Mammogram — left medio-lateral oblique. Patient age 42.
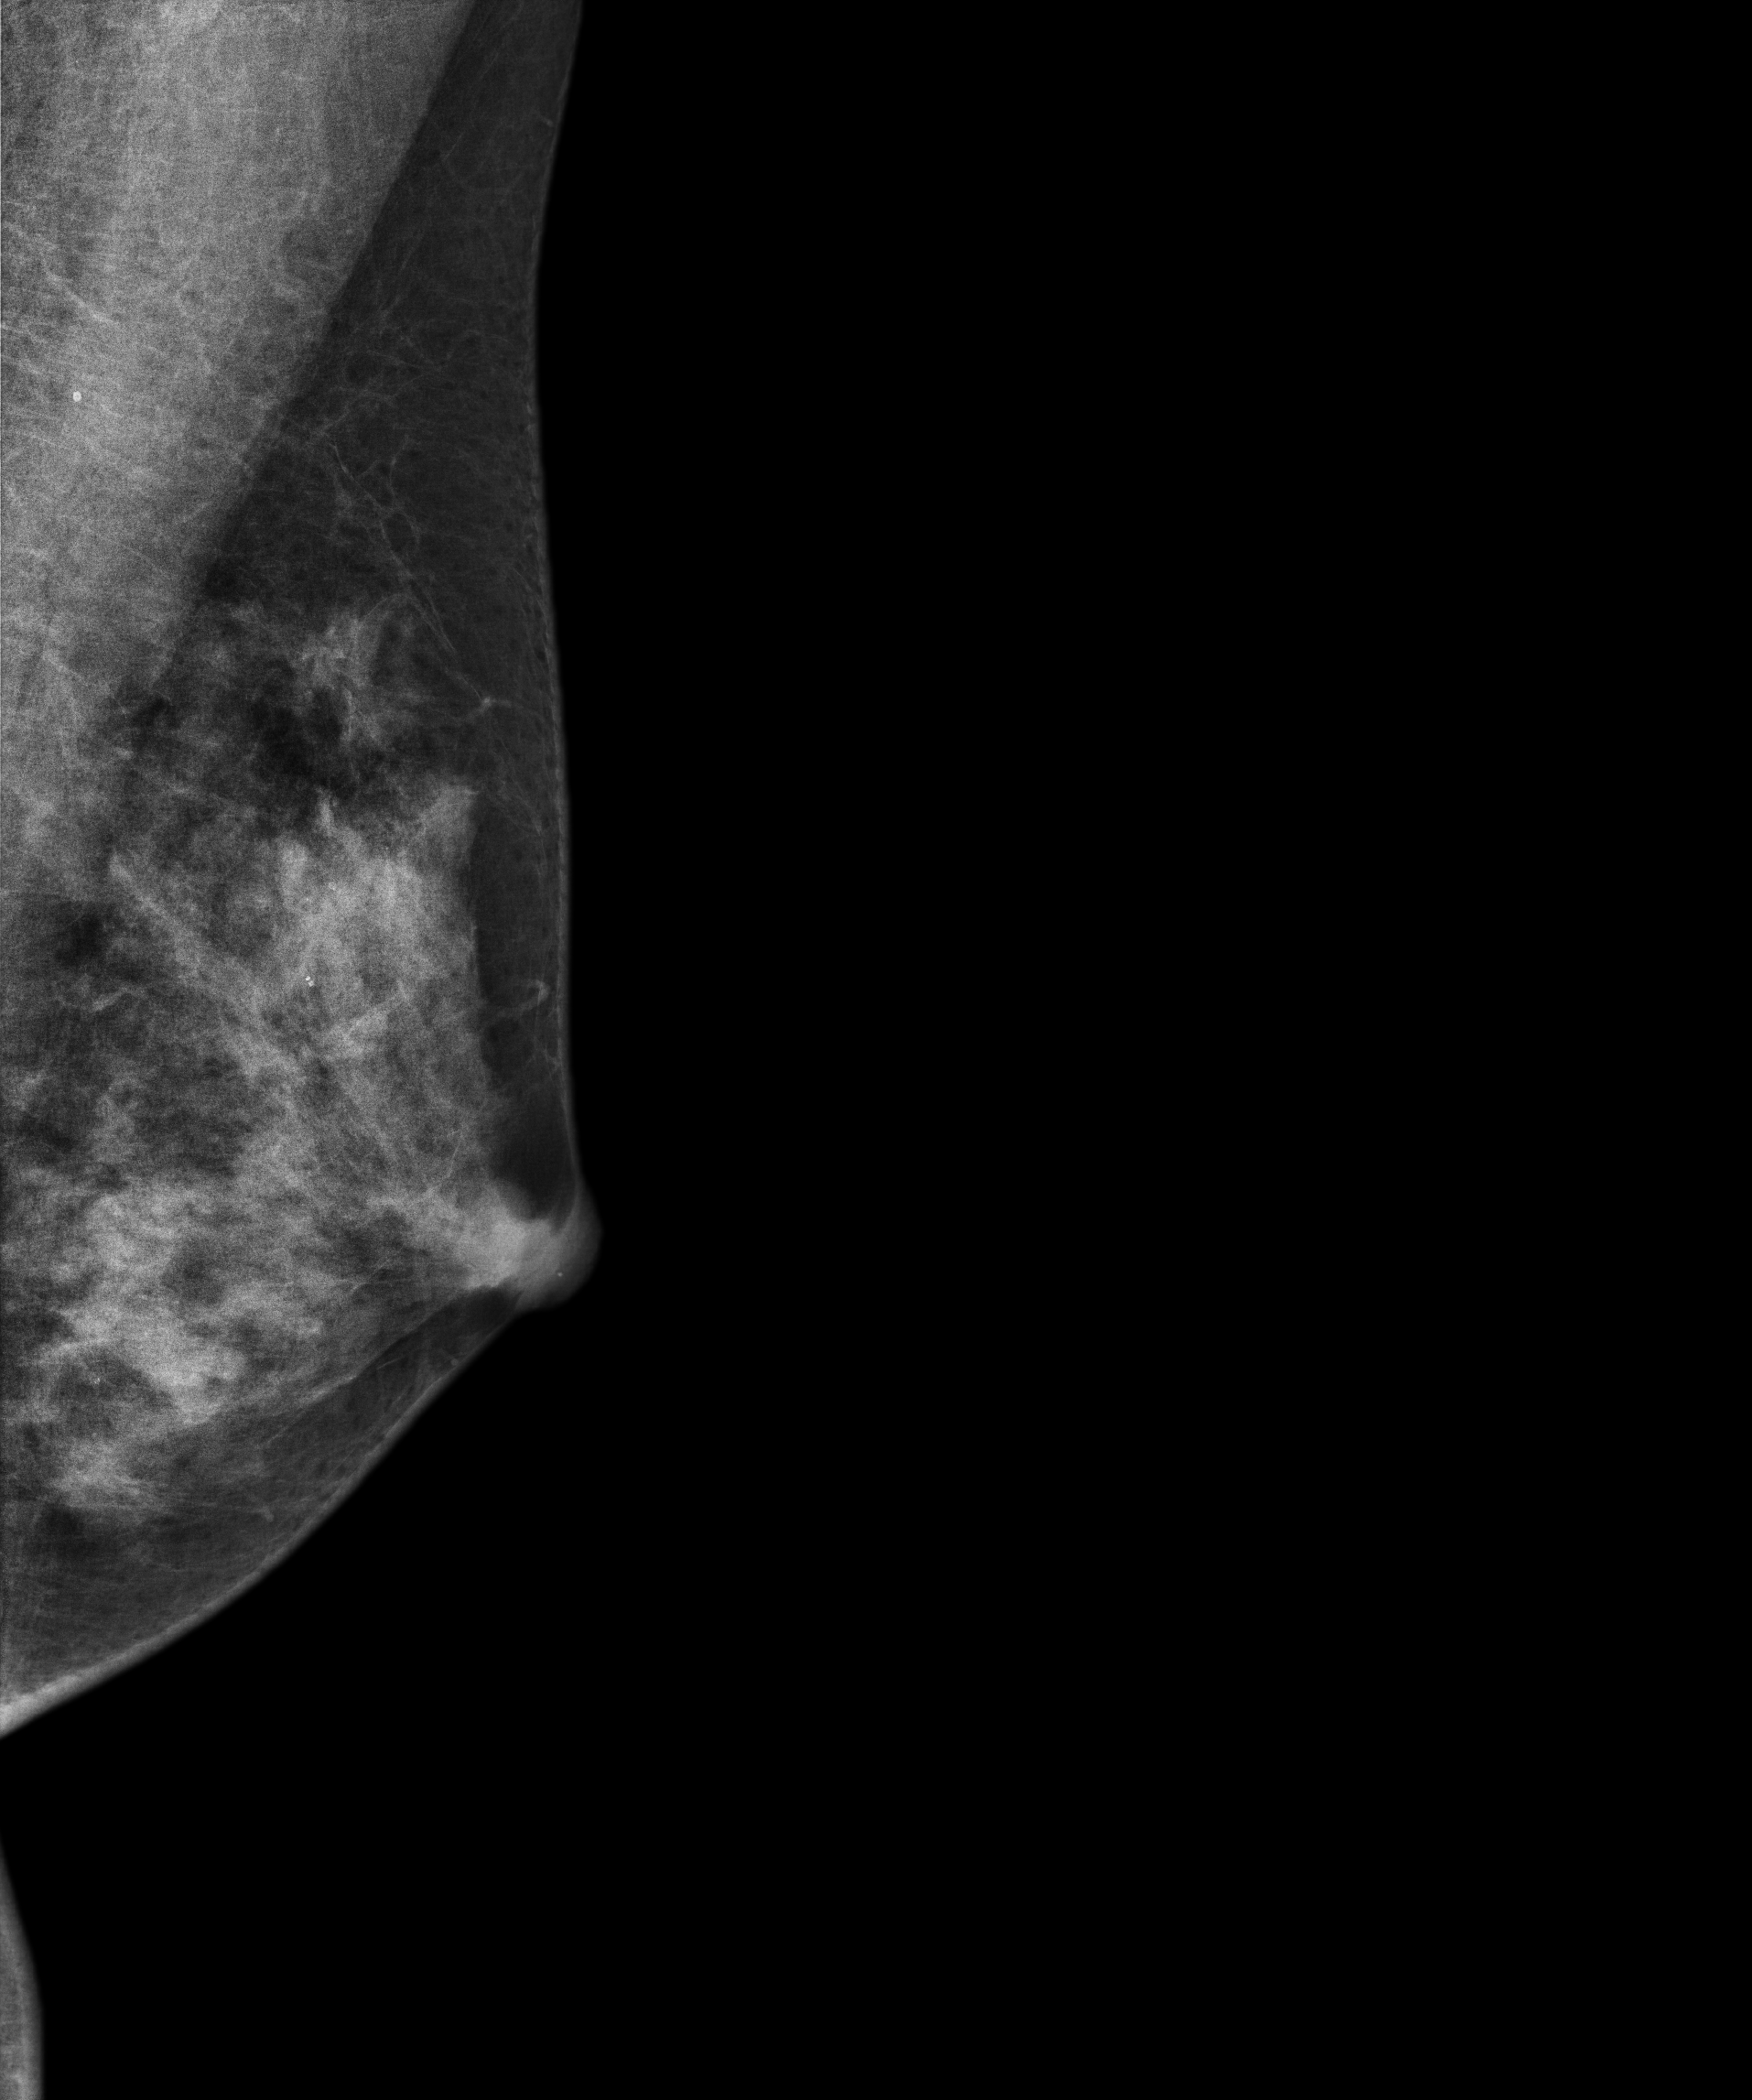
Contralateral breast — no documented abnormality on this side.